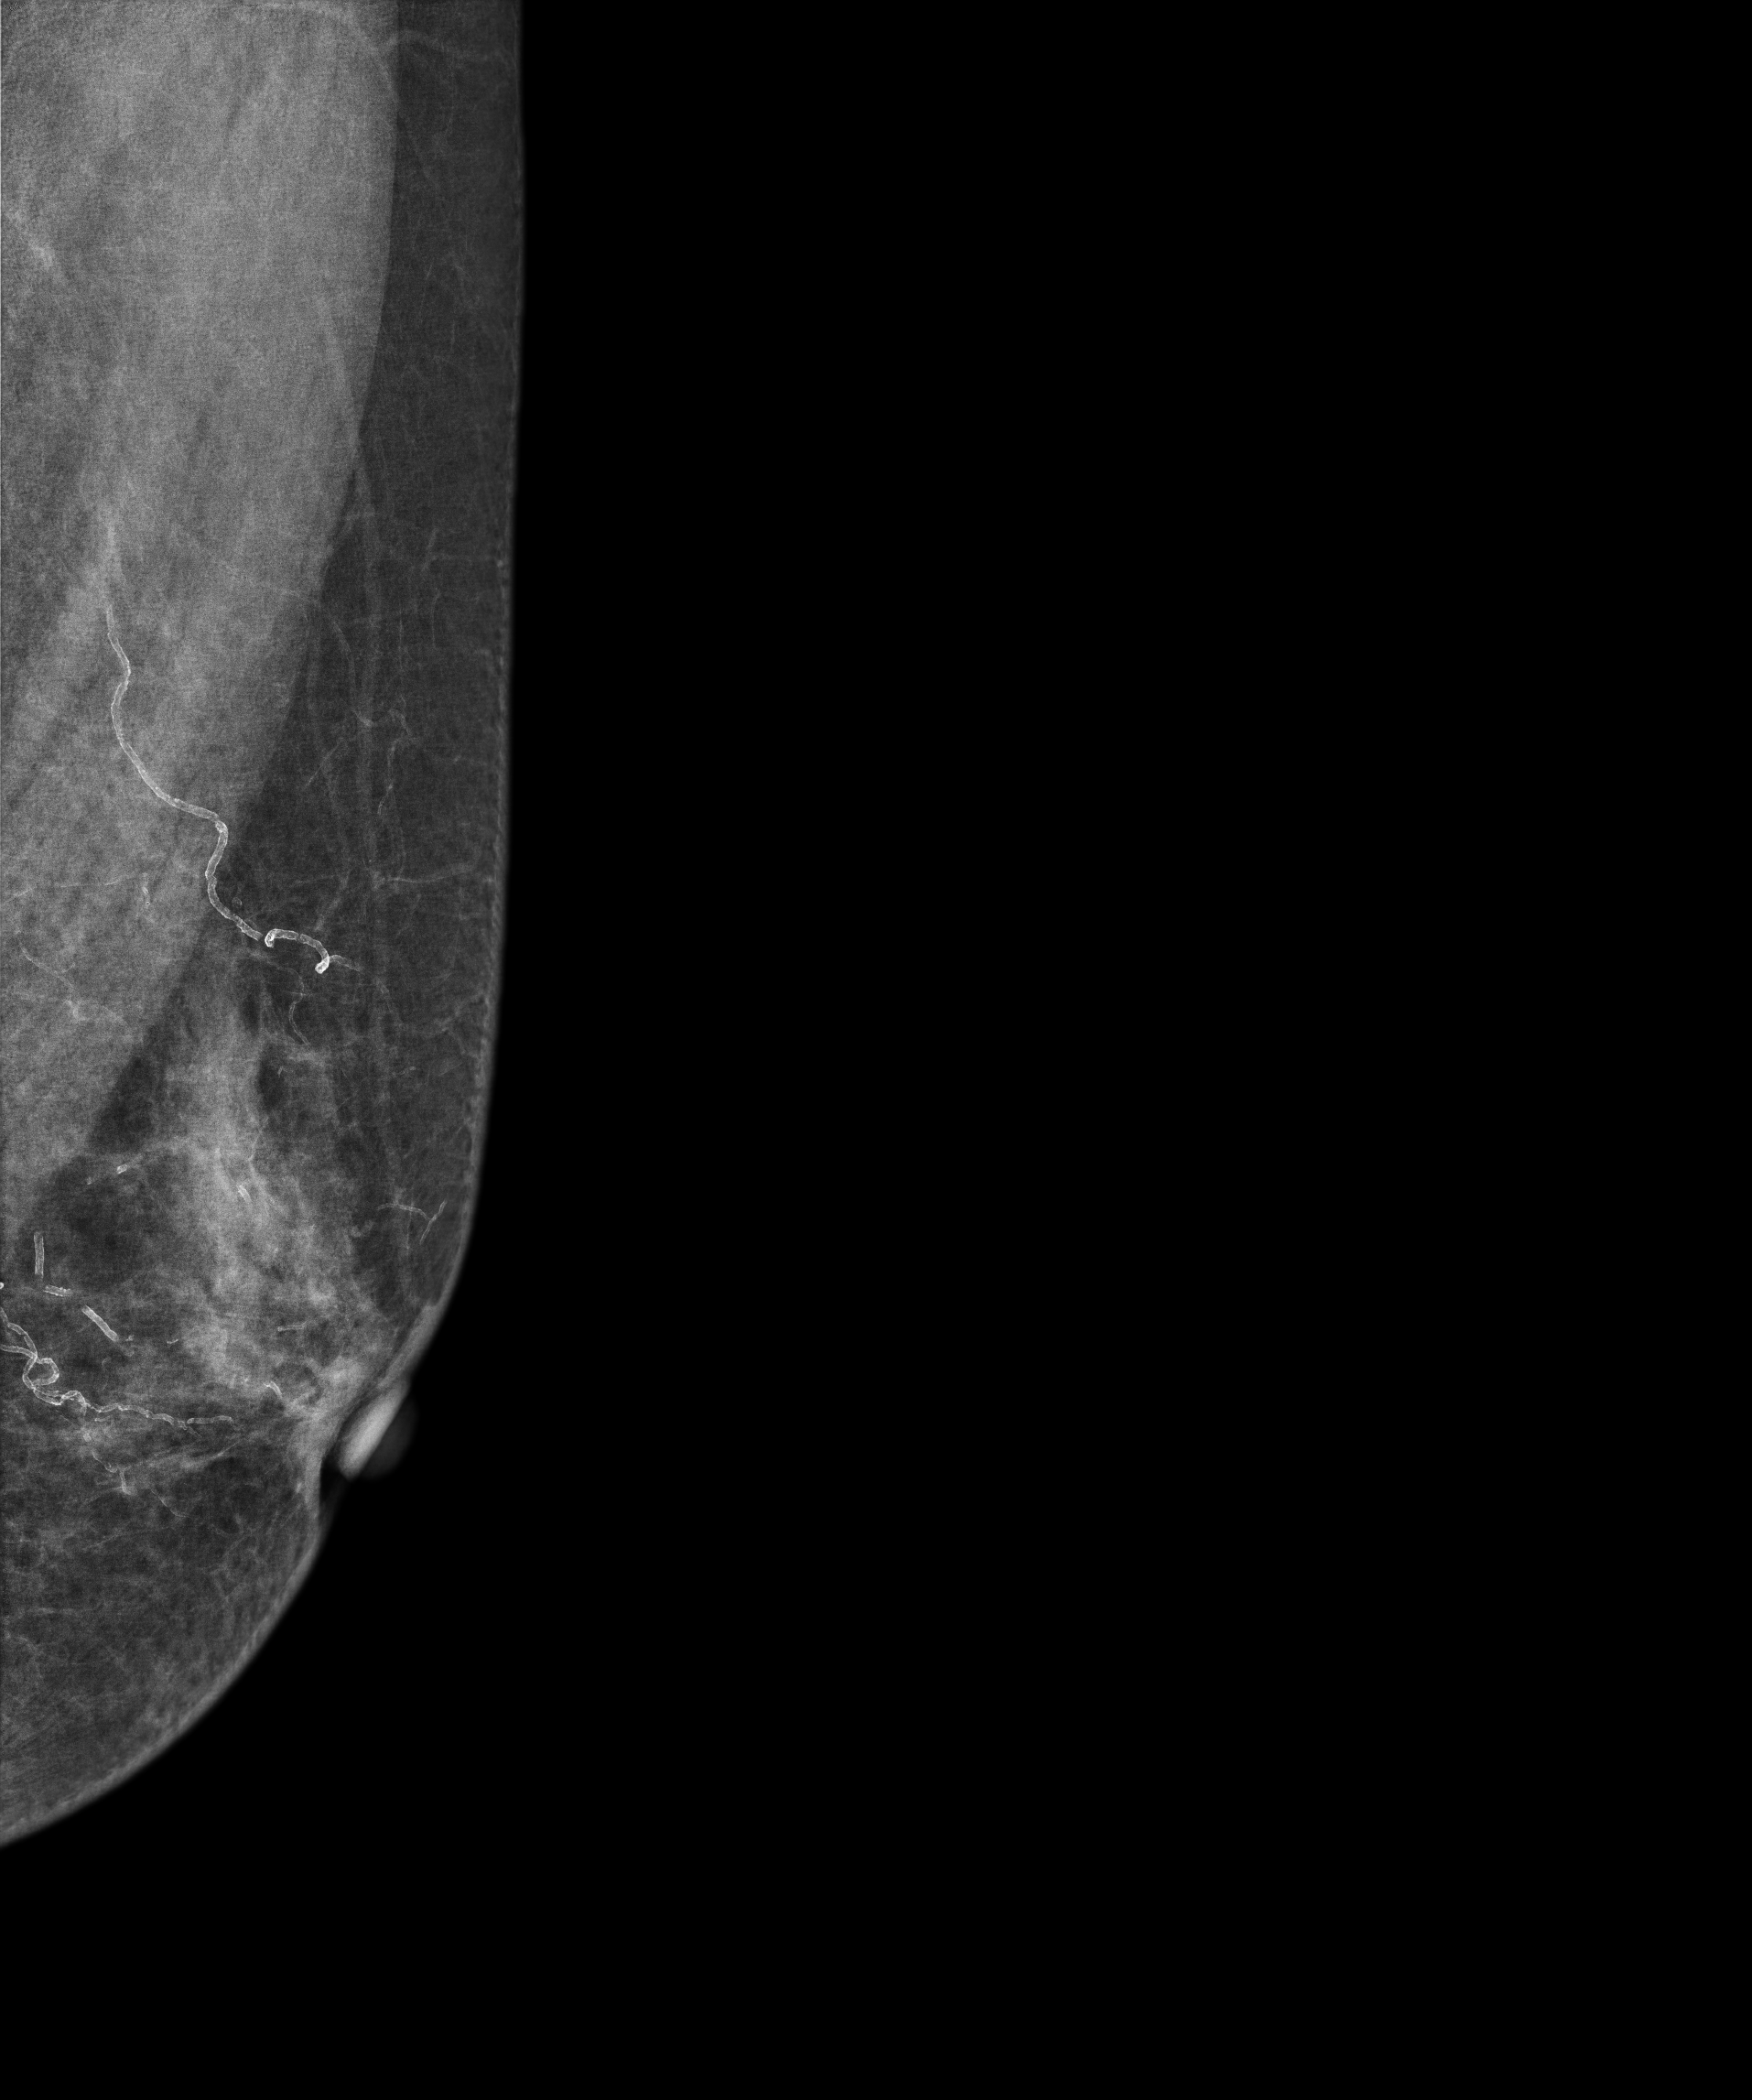
Mammogram, left breast, MLO view. 73 y/o patient.
Contralateral breast — no documented abnormality on this side.